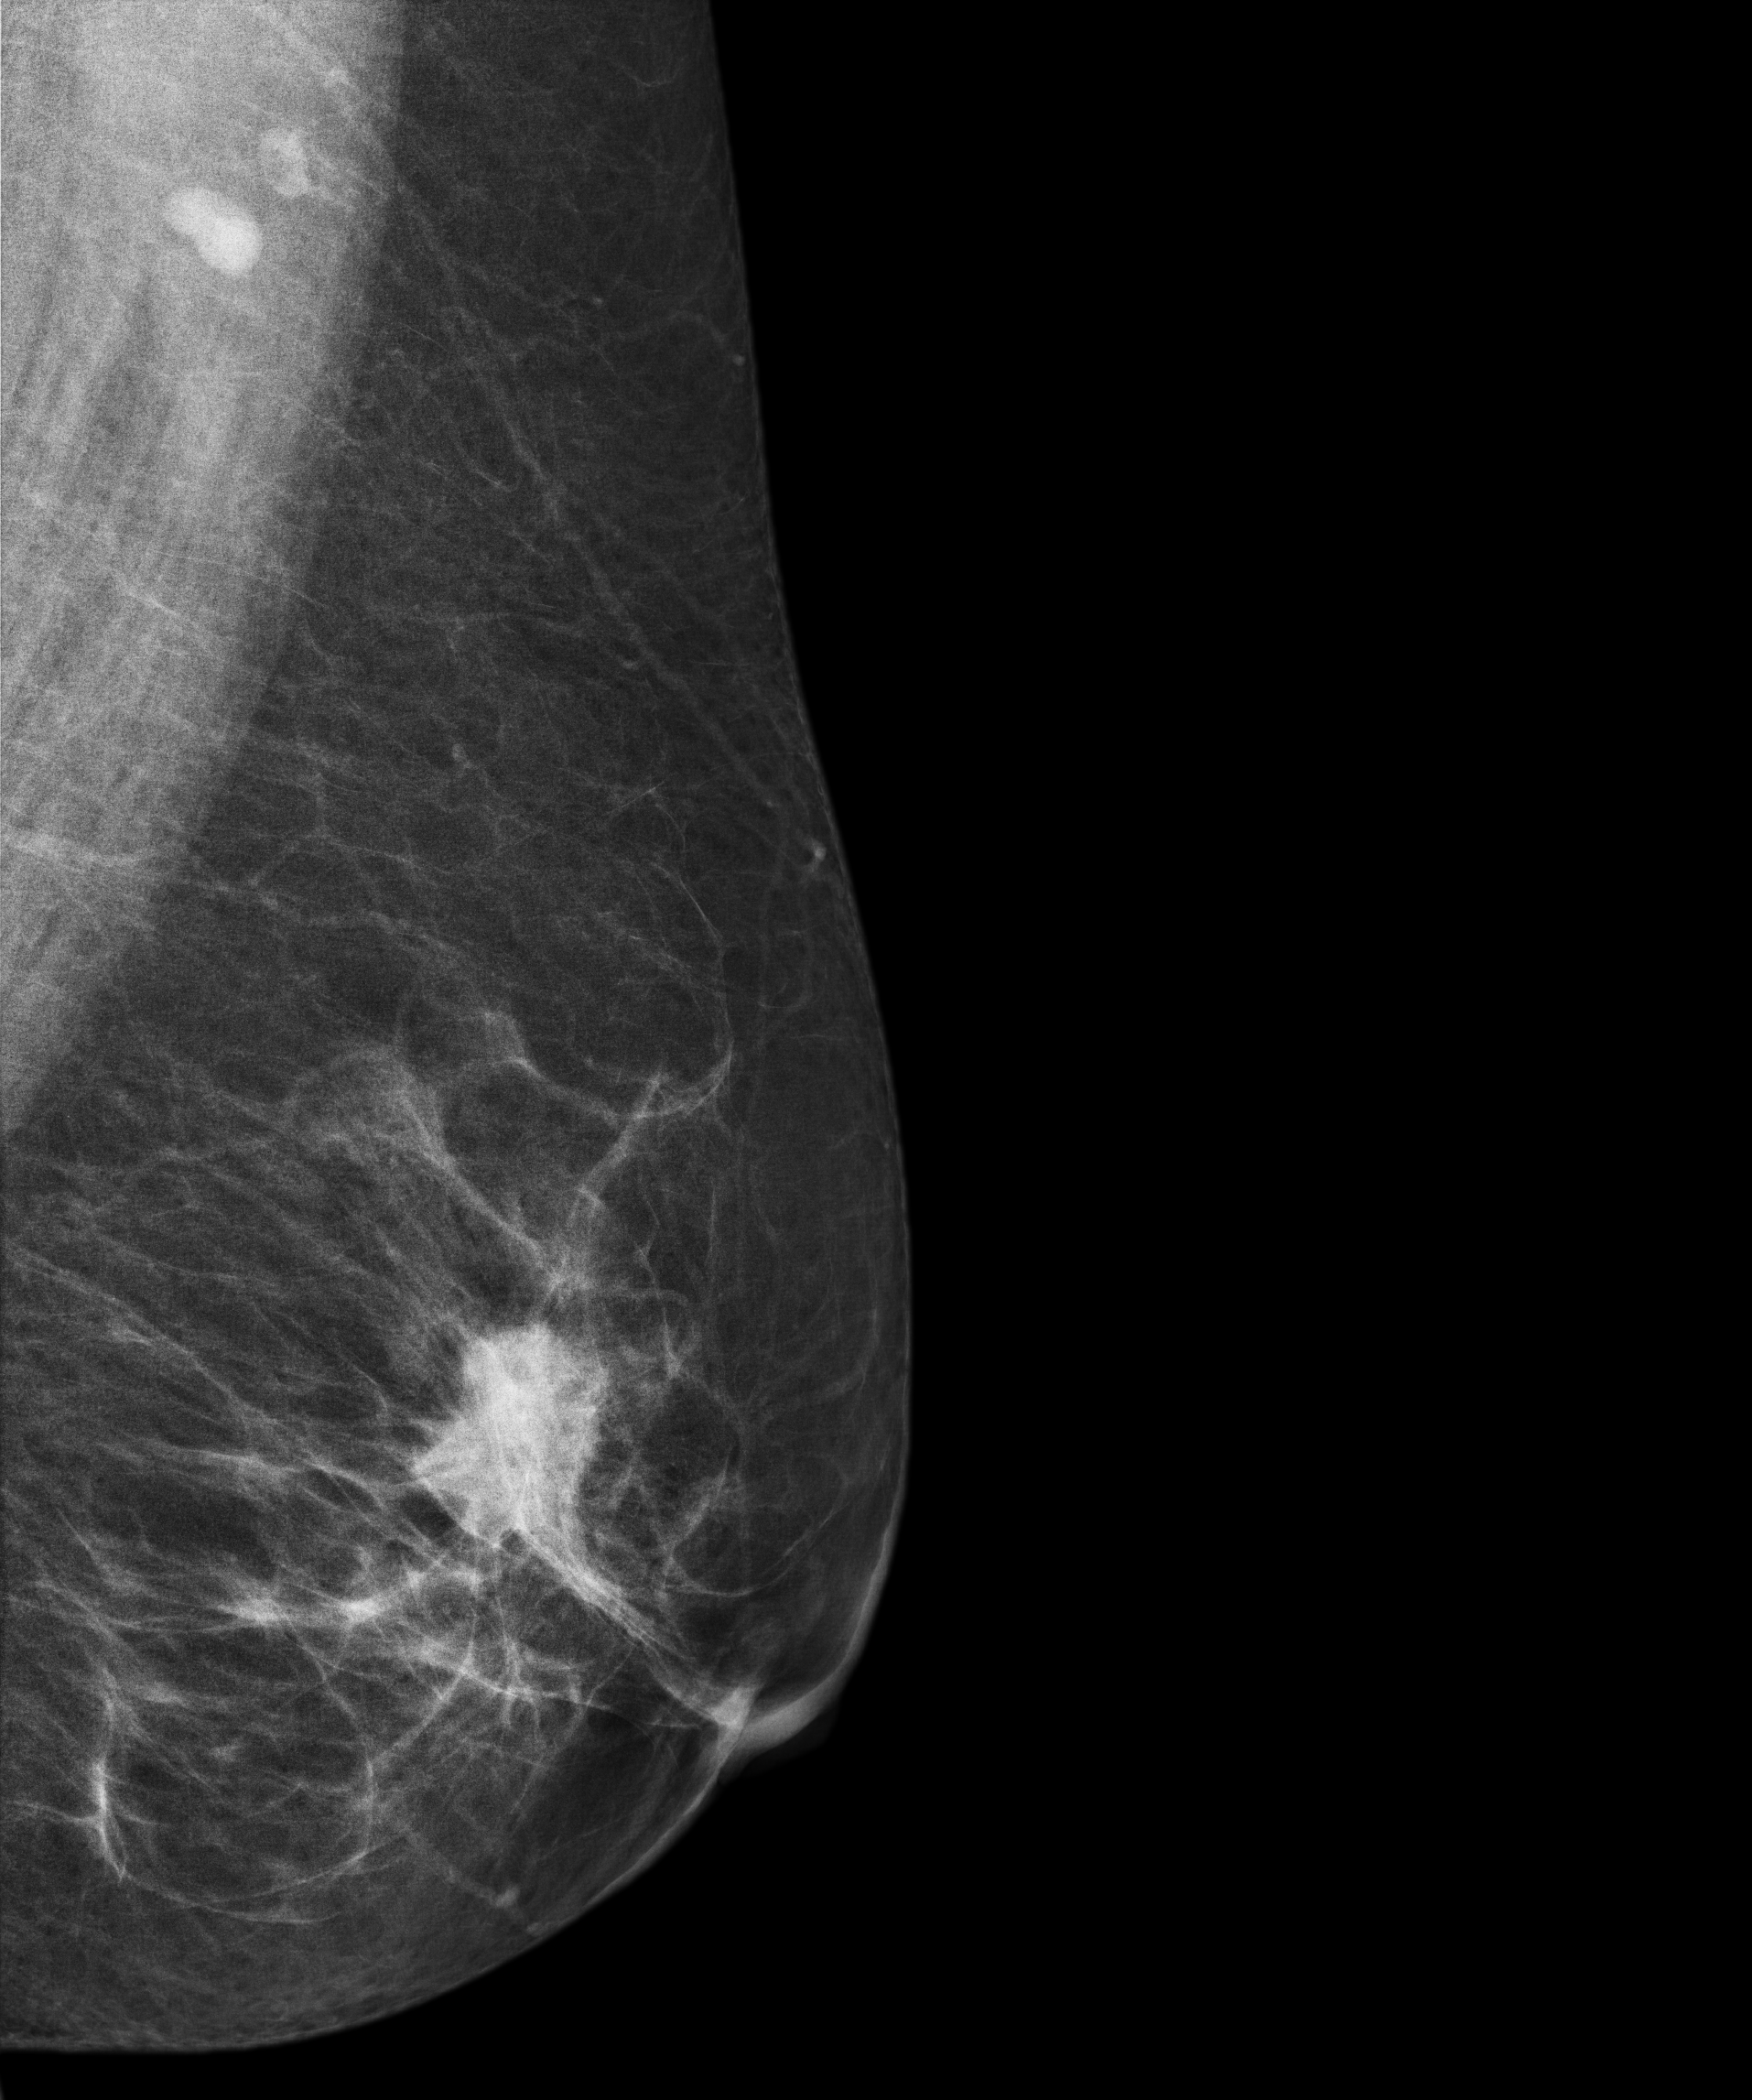
Medio-lateral oblique mammogram of the left breast. 69-year-old patient.
This breast has a mass, pathology-confirmed malignant. Molecular subtype: luminal A.